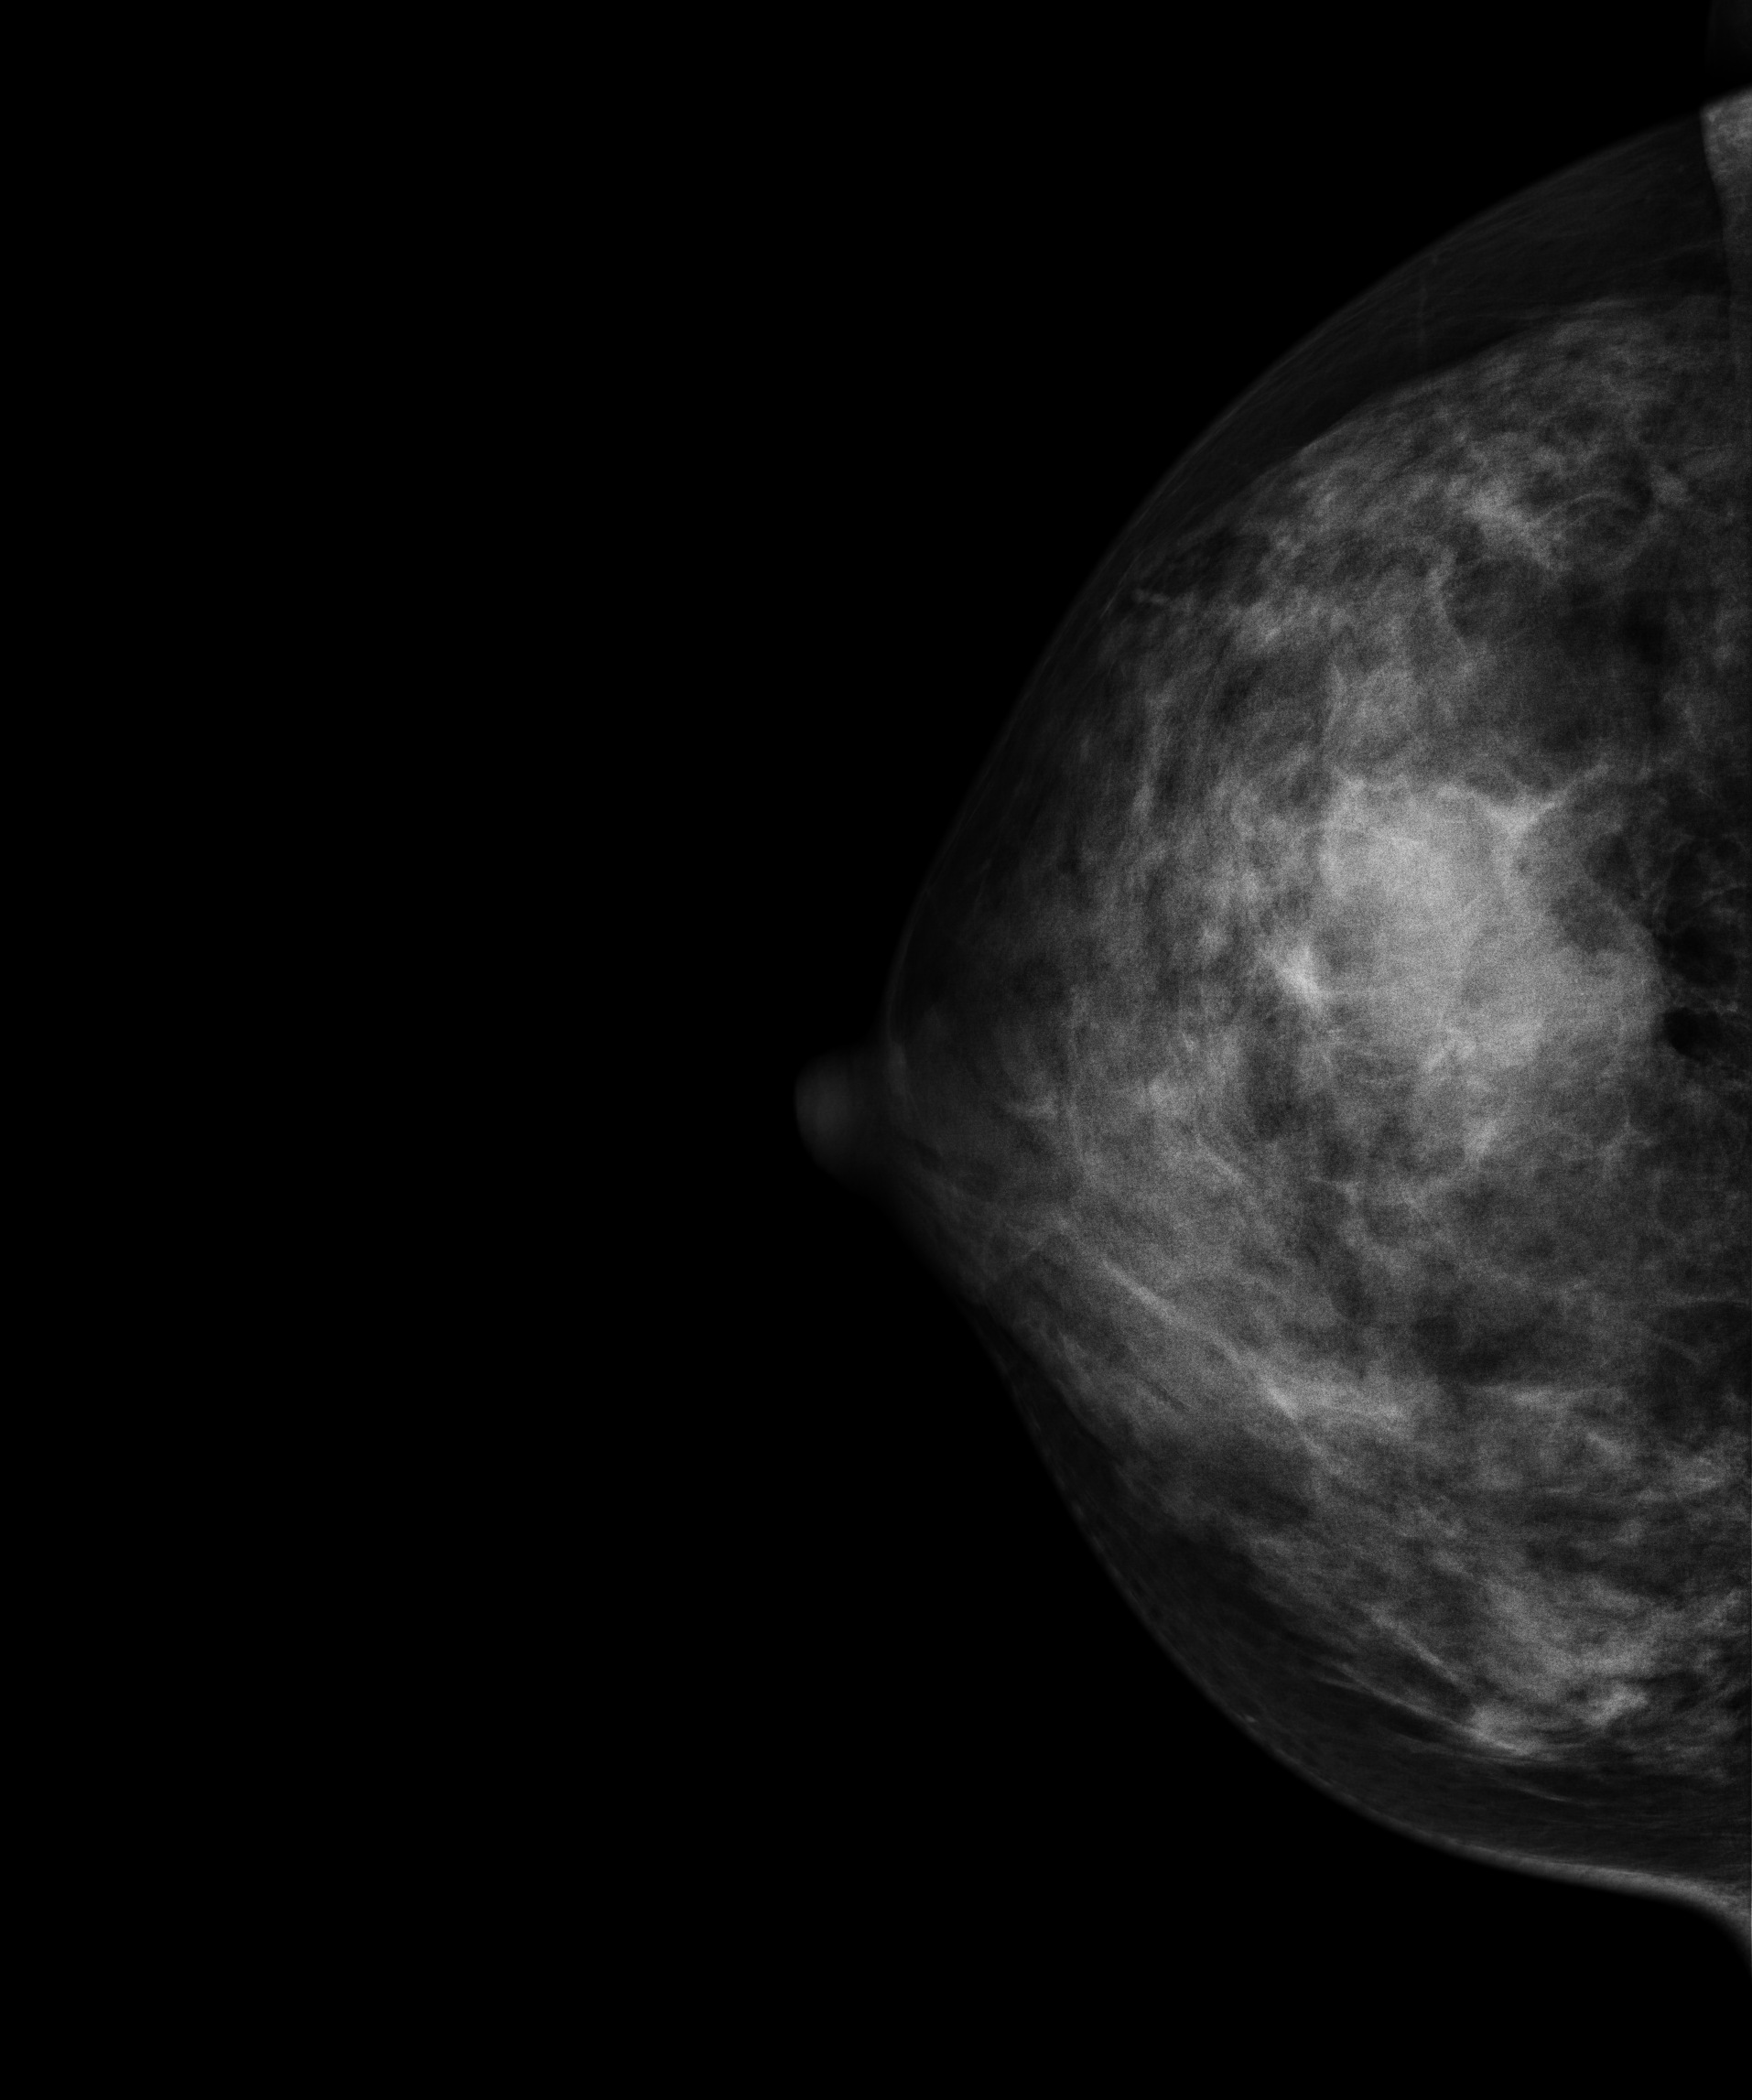
Mammogram, right breast, CC view. 27 y/o patient.
This breast has a mass, histologically confirmed malignant. Molecular subtype: luminal B.